Mammogram, right breast, CC view. 32 y/o patient.
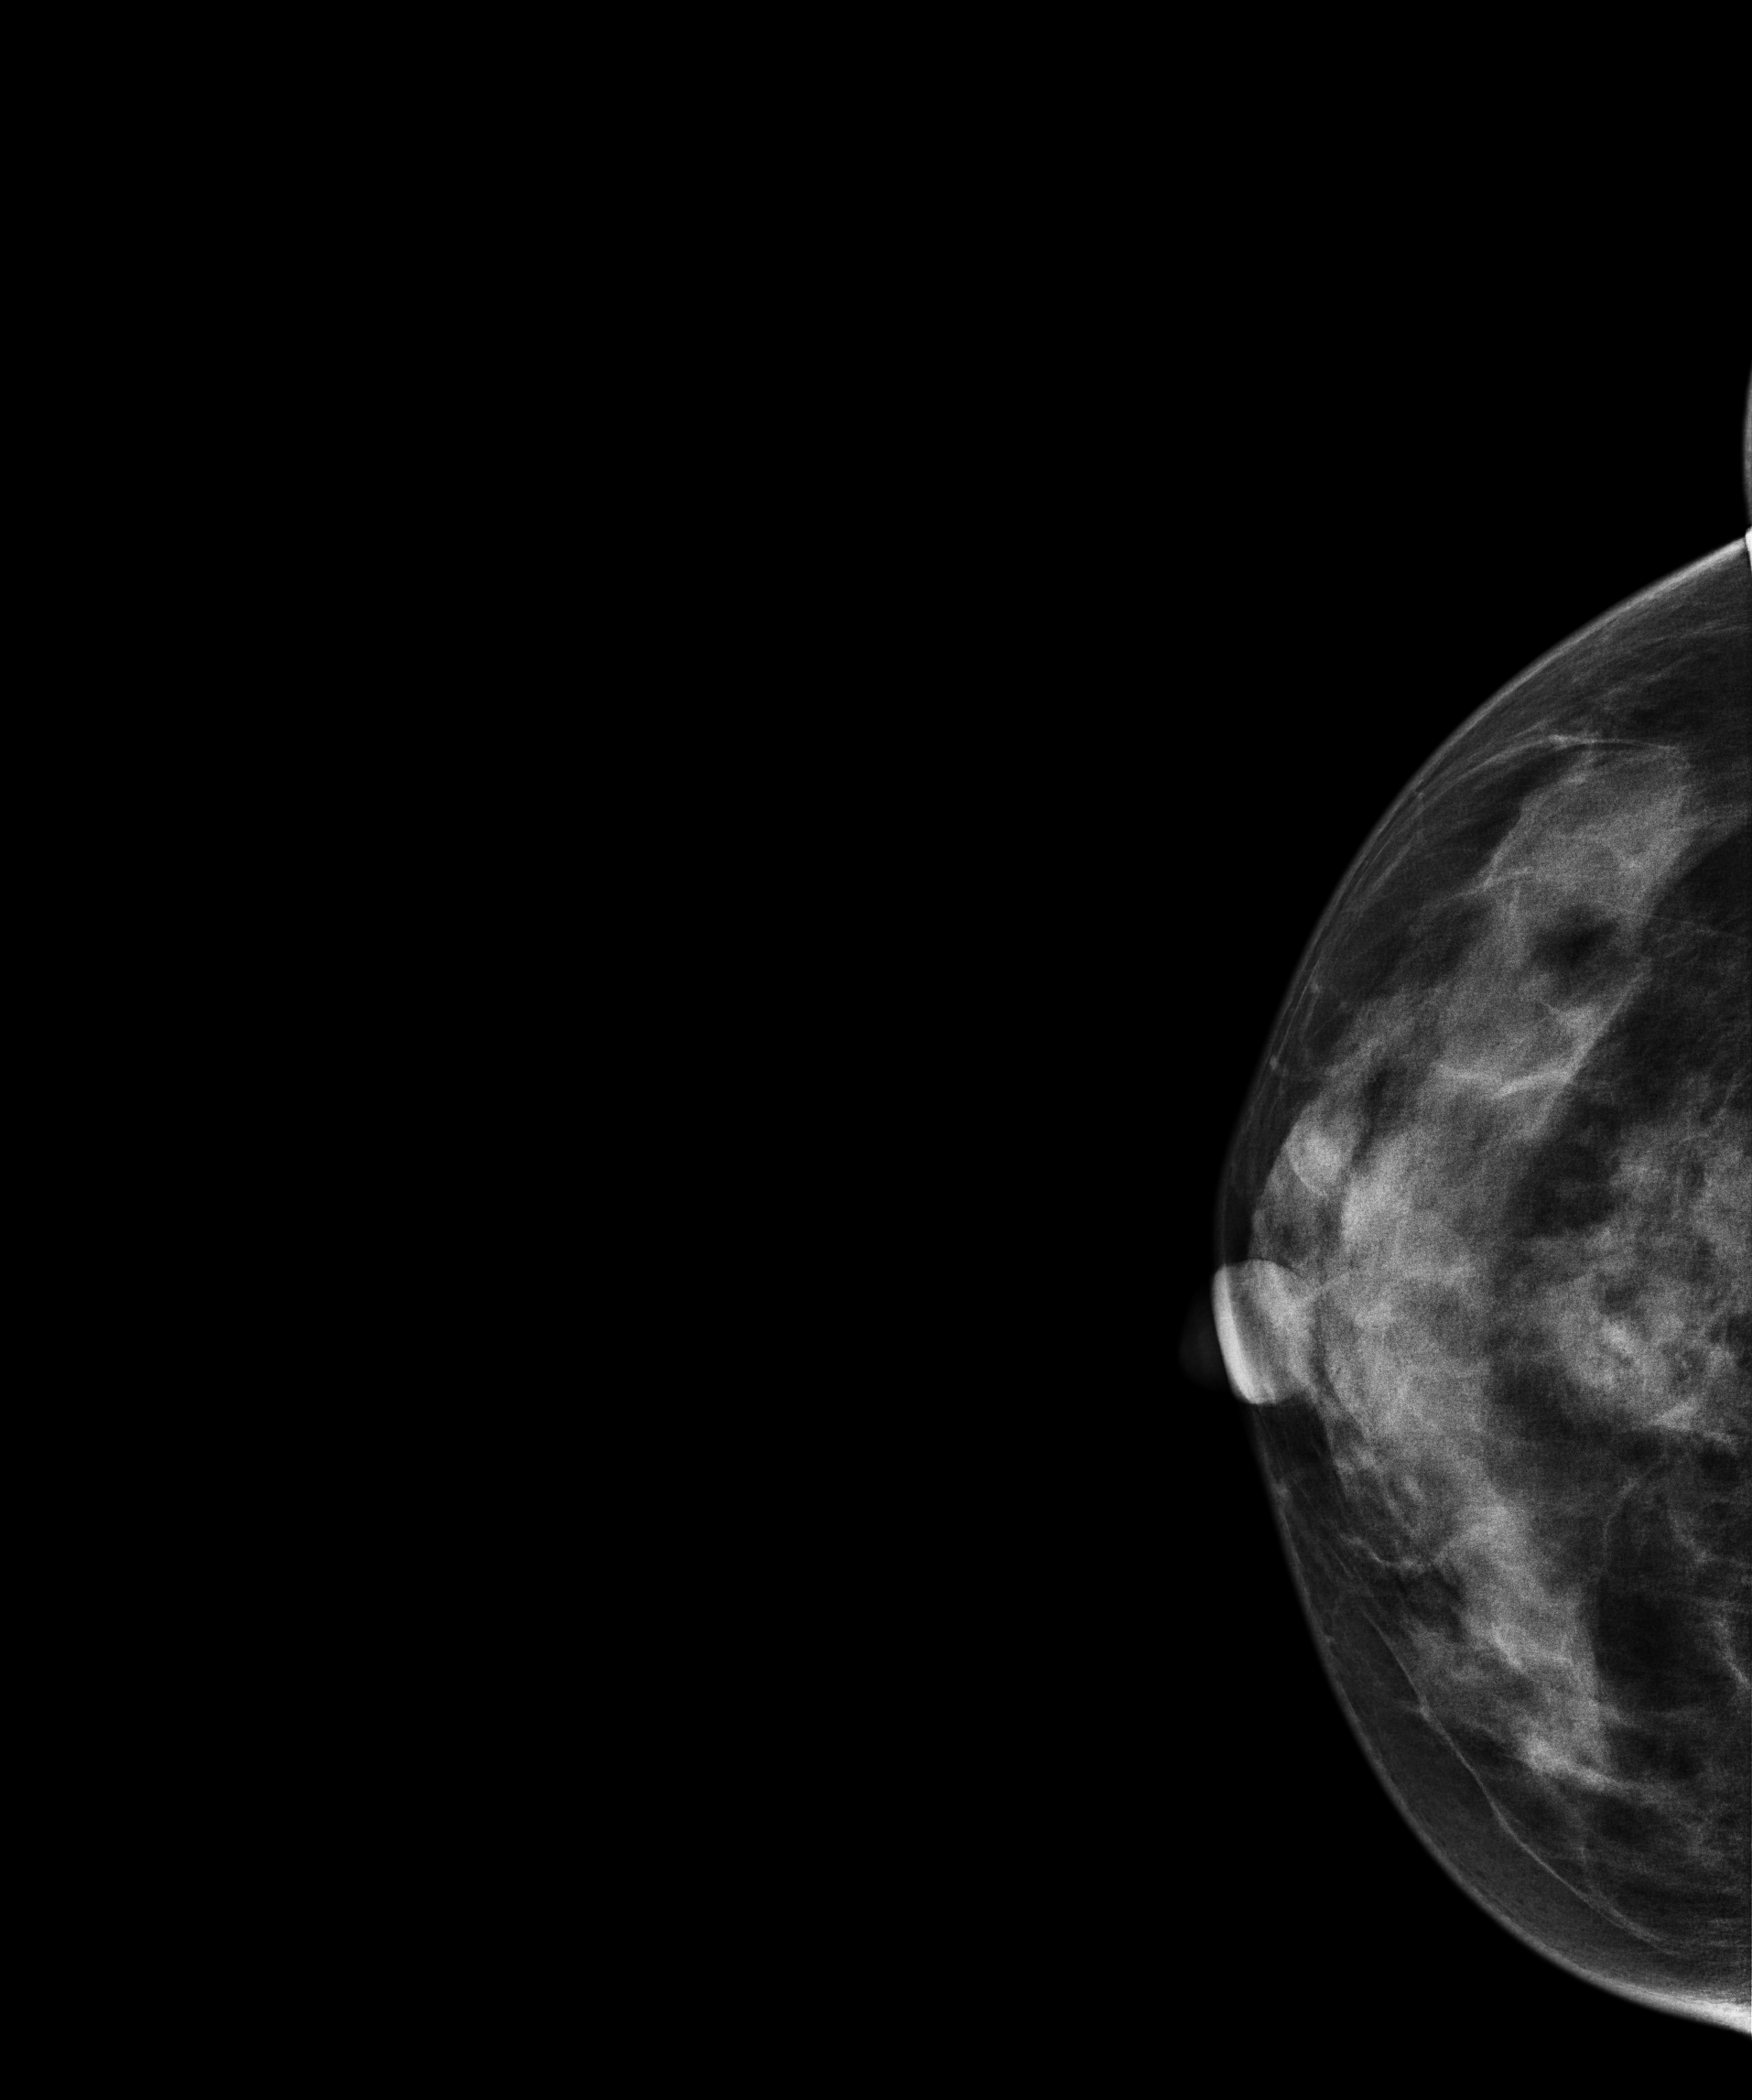
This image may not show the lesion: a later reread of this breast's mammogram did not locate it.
This breast has a mass, histologically confirmed malignant.